Digital mammography. Left breast, MLO projection. 50-year-old patient.
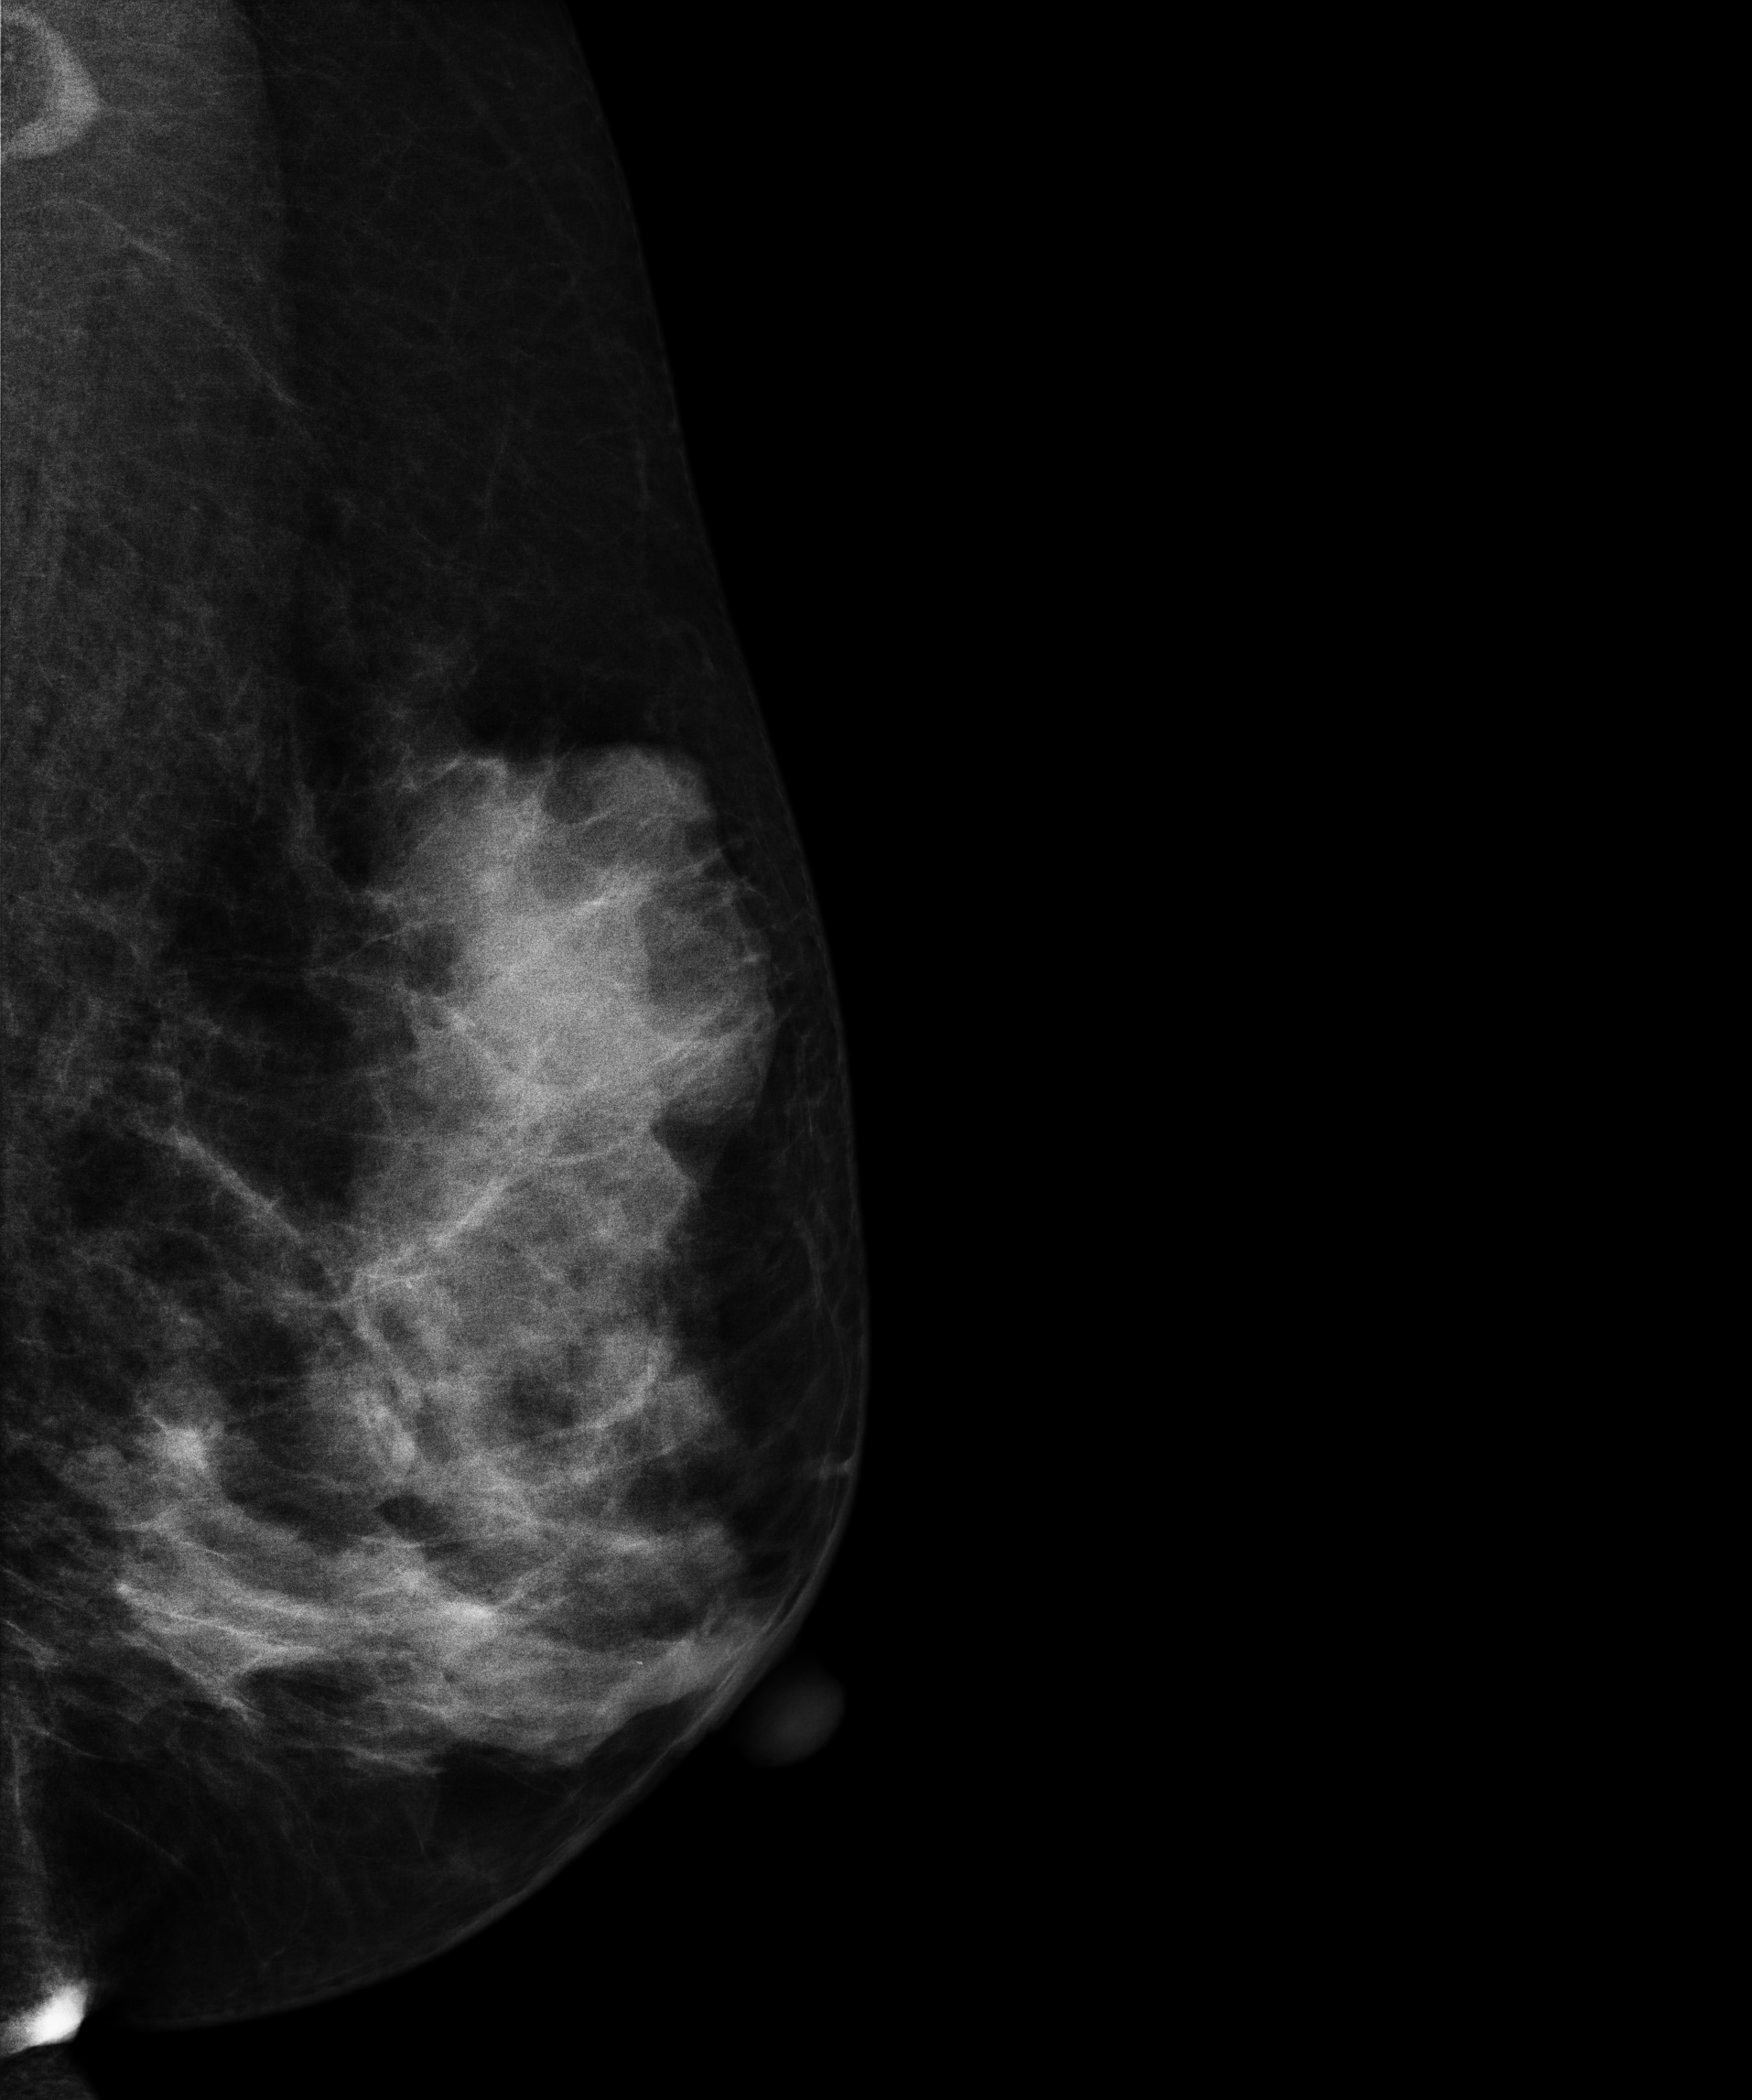
This breast has a mass, histologically confirmed benign.